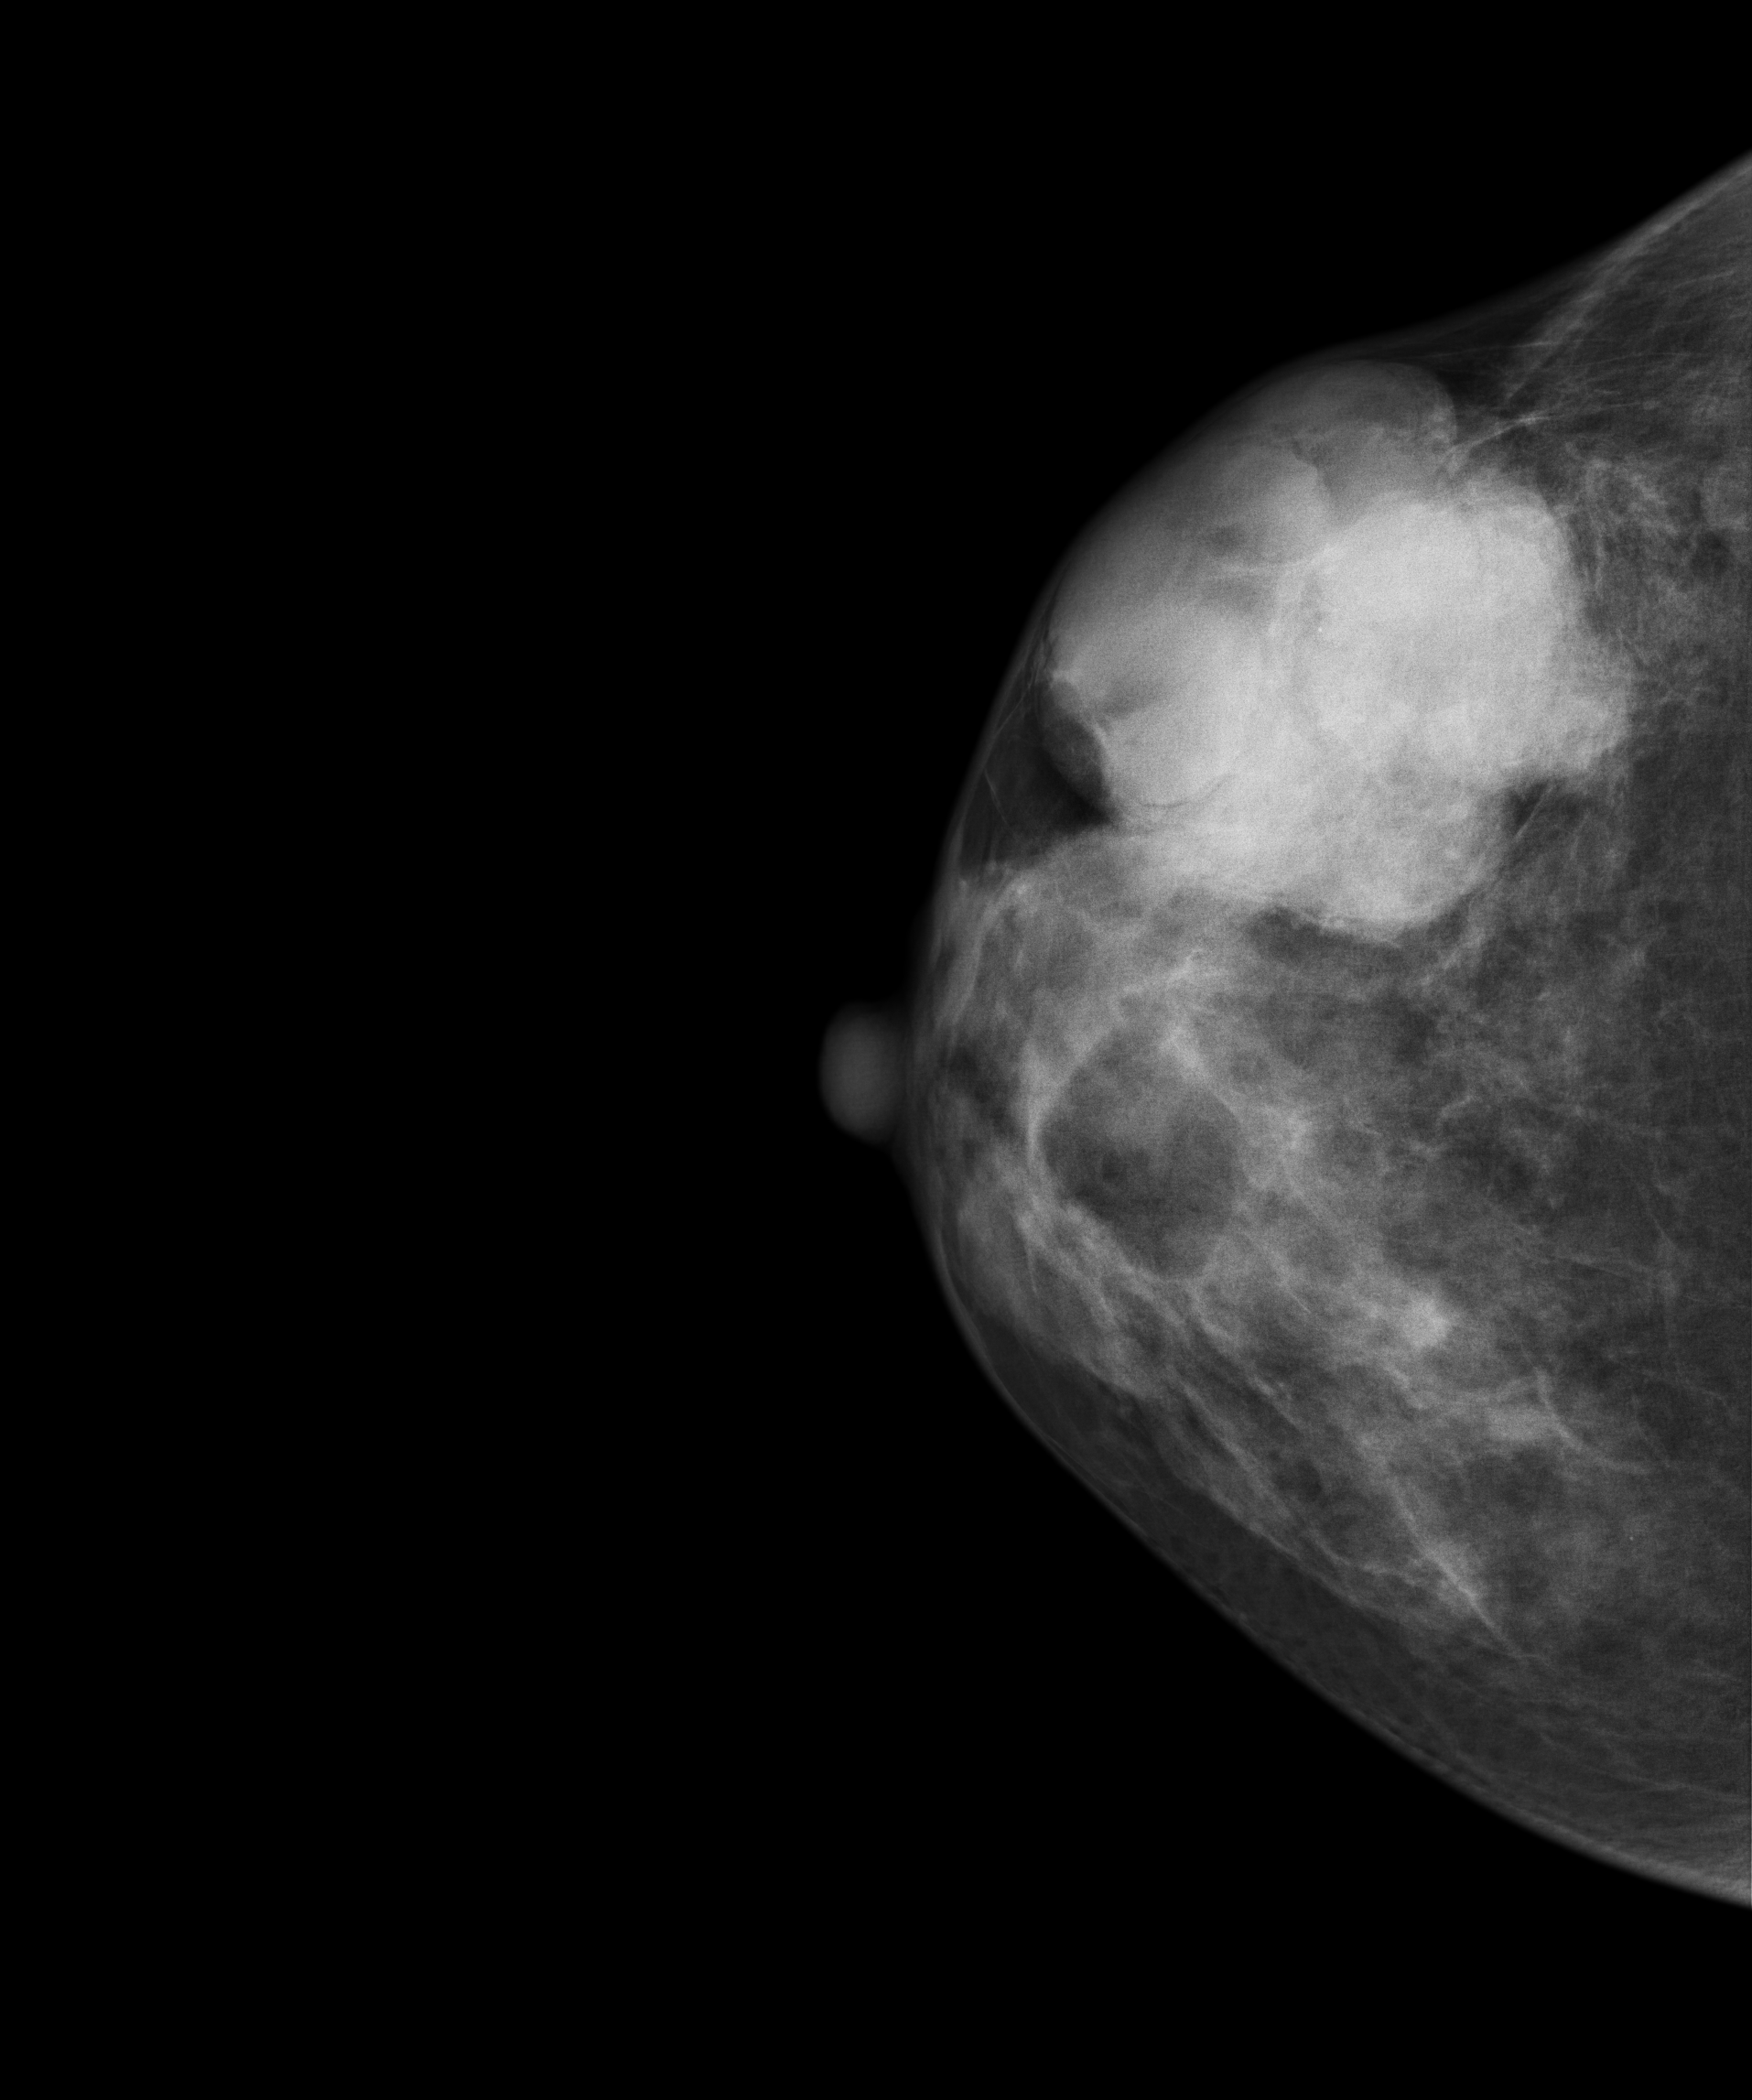
Cranio-caudal mammogram of the right breast. 38 y/o patient.
This breast has a mass, biopsy-confirmed benign.